Digital mammography. Right breast, cranio-caudal projection. 42-year-old patient.
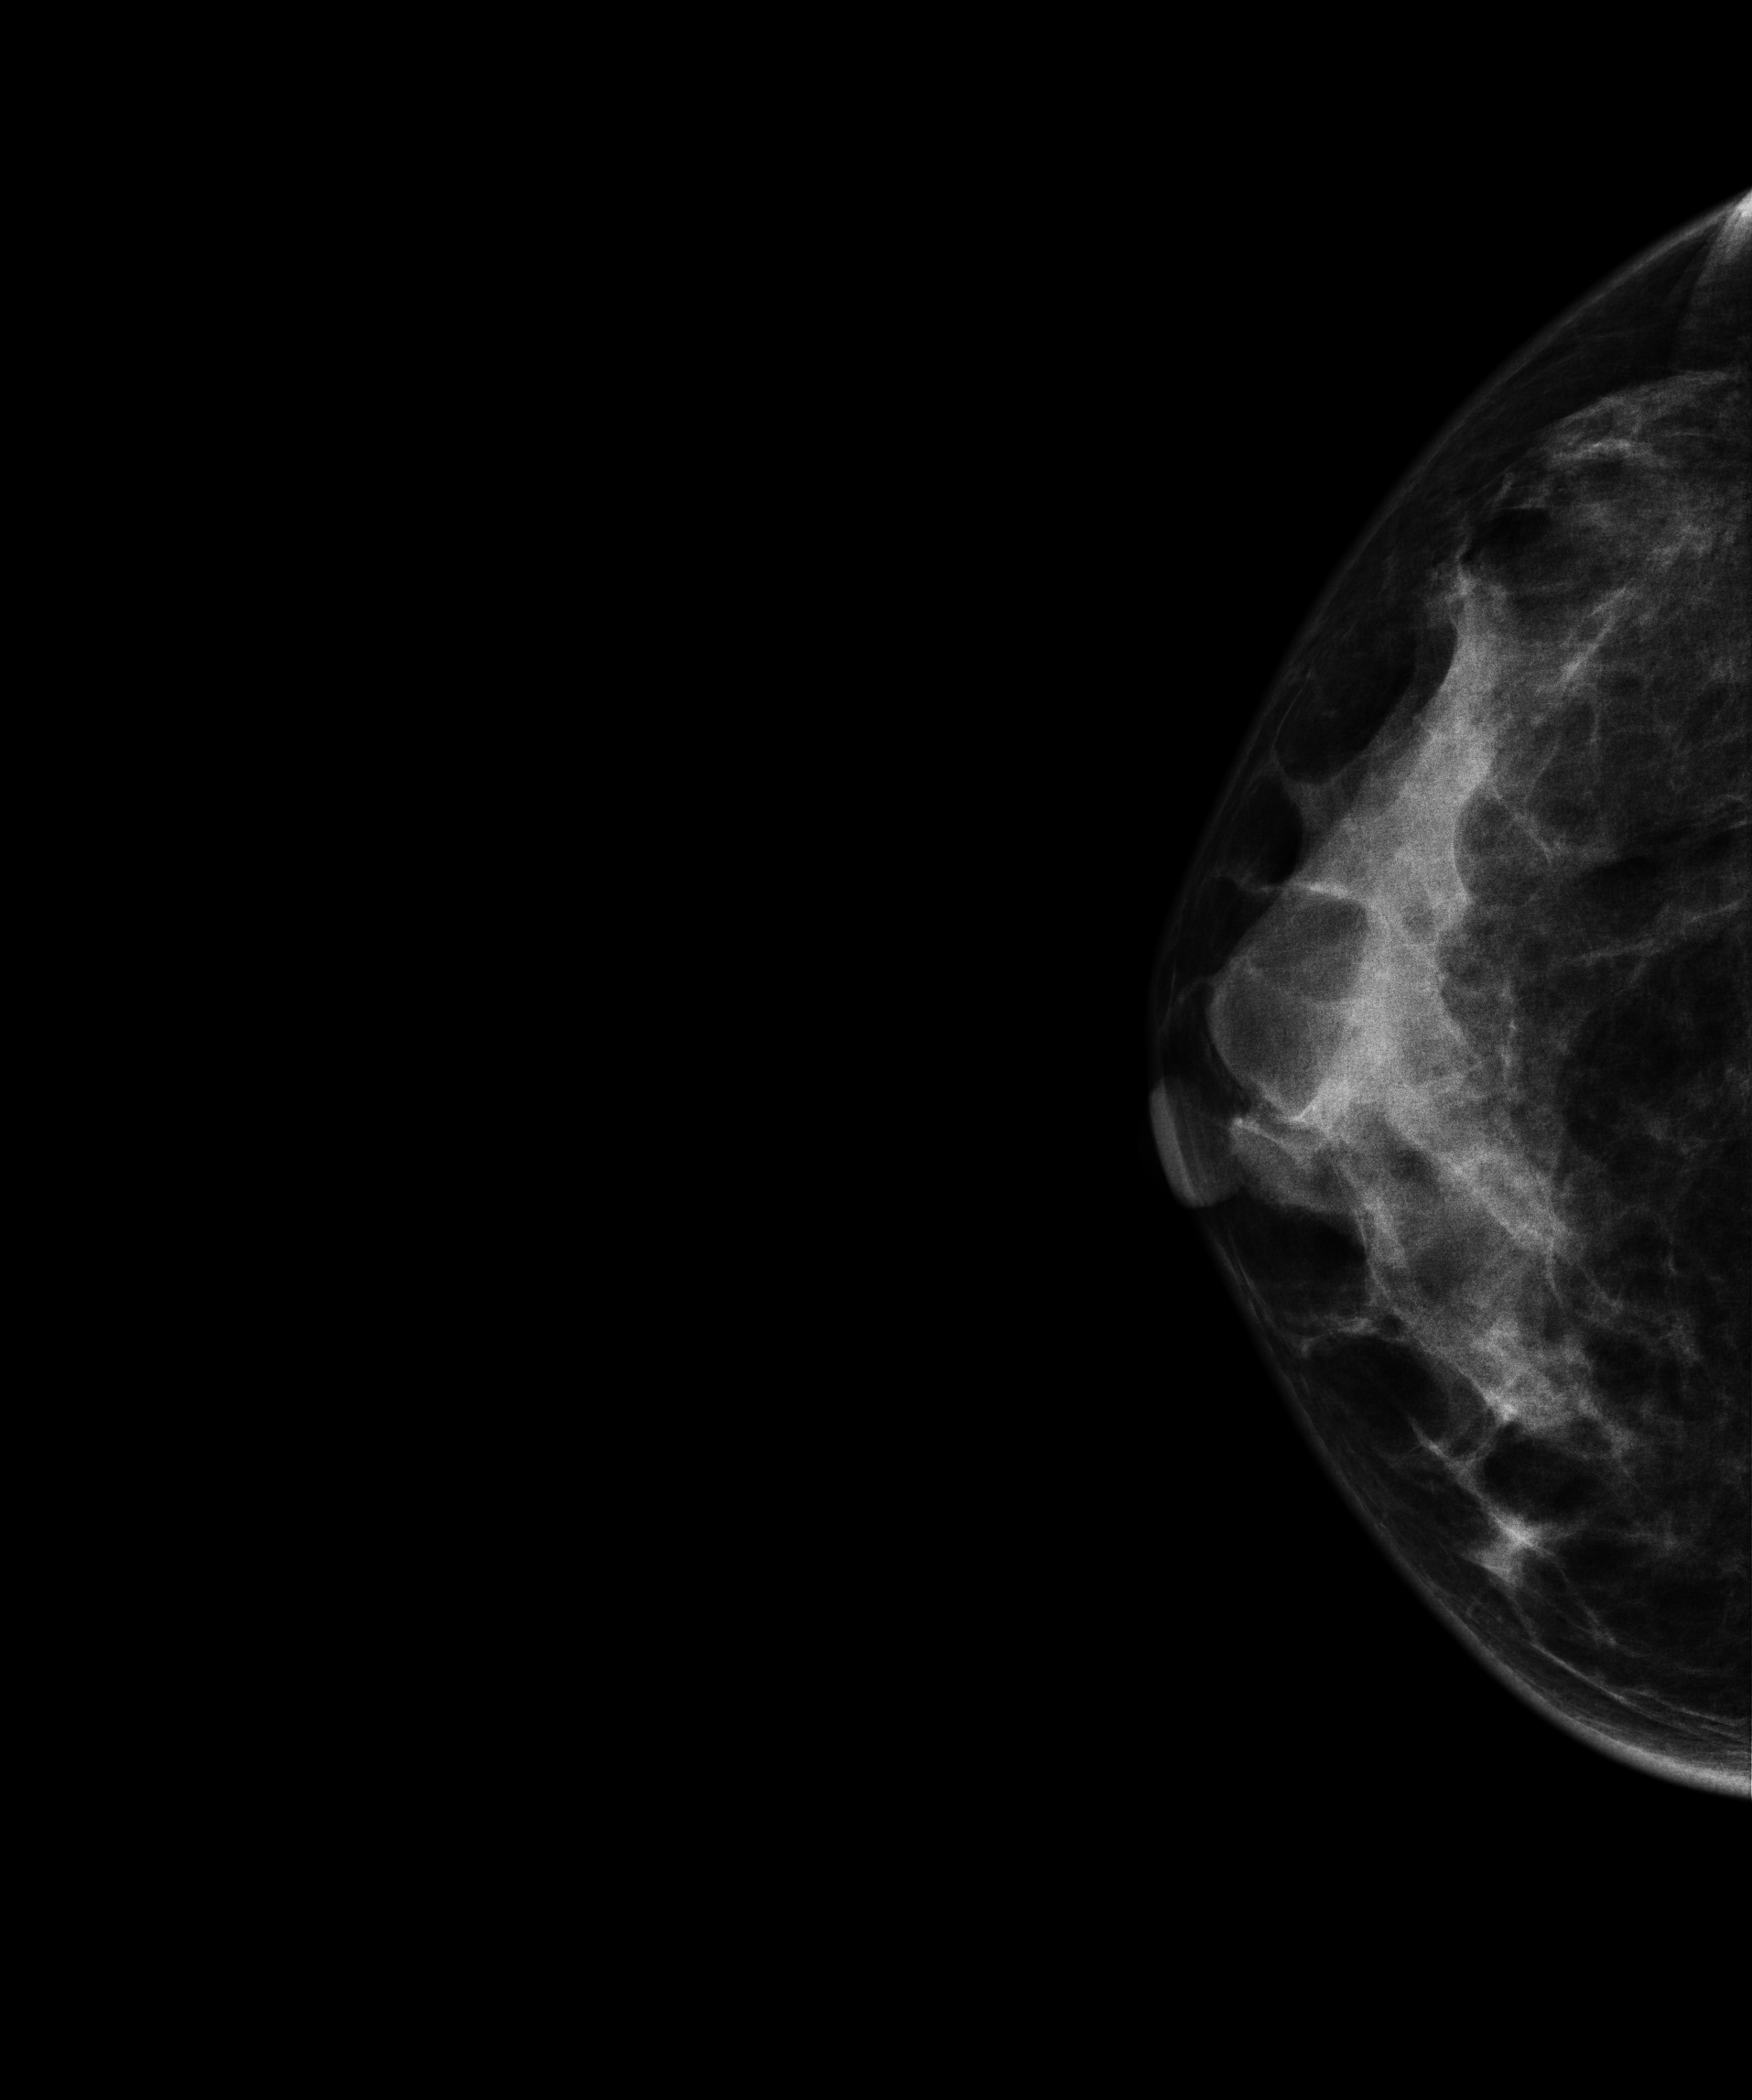
Contralateral breast — no documented abnormality on this side.